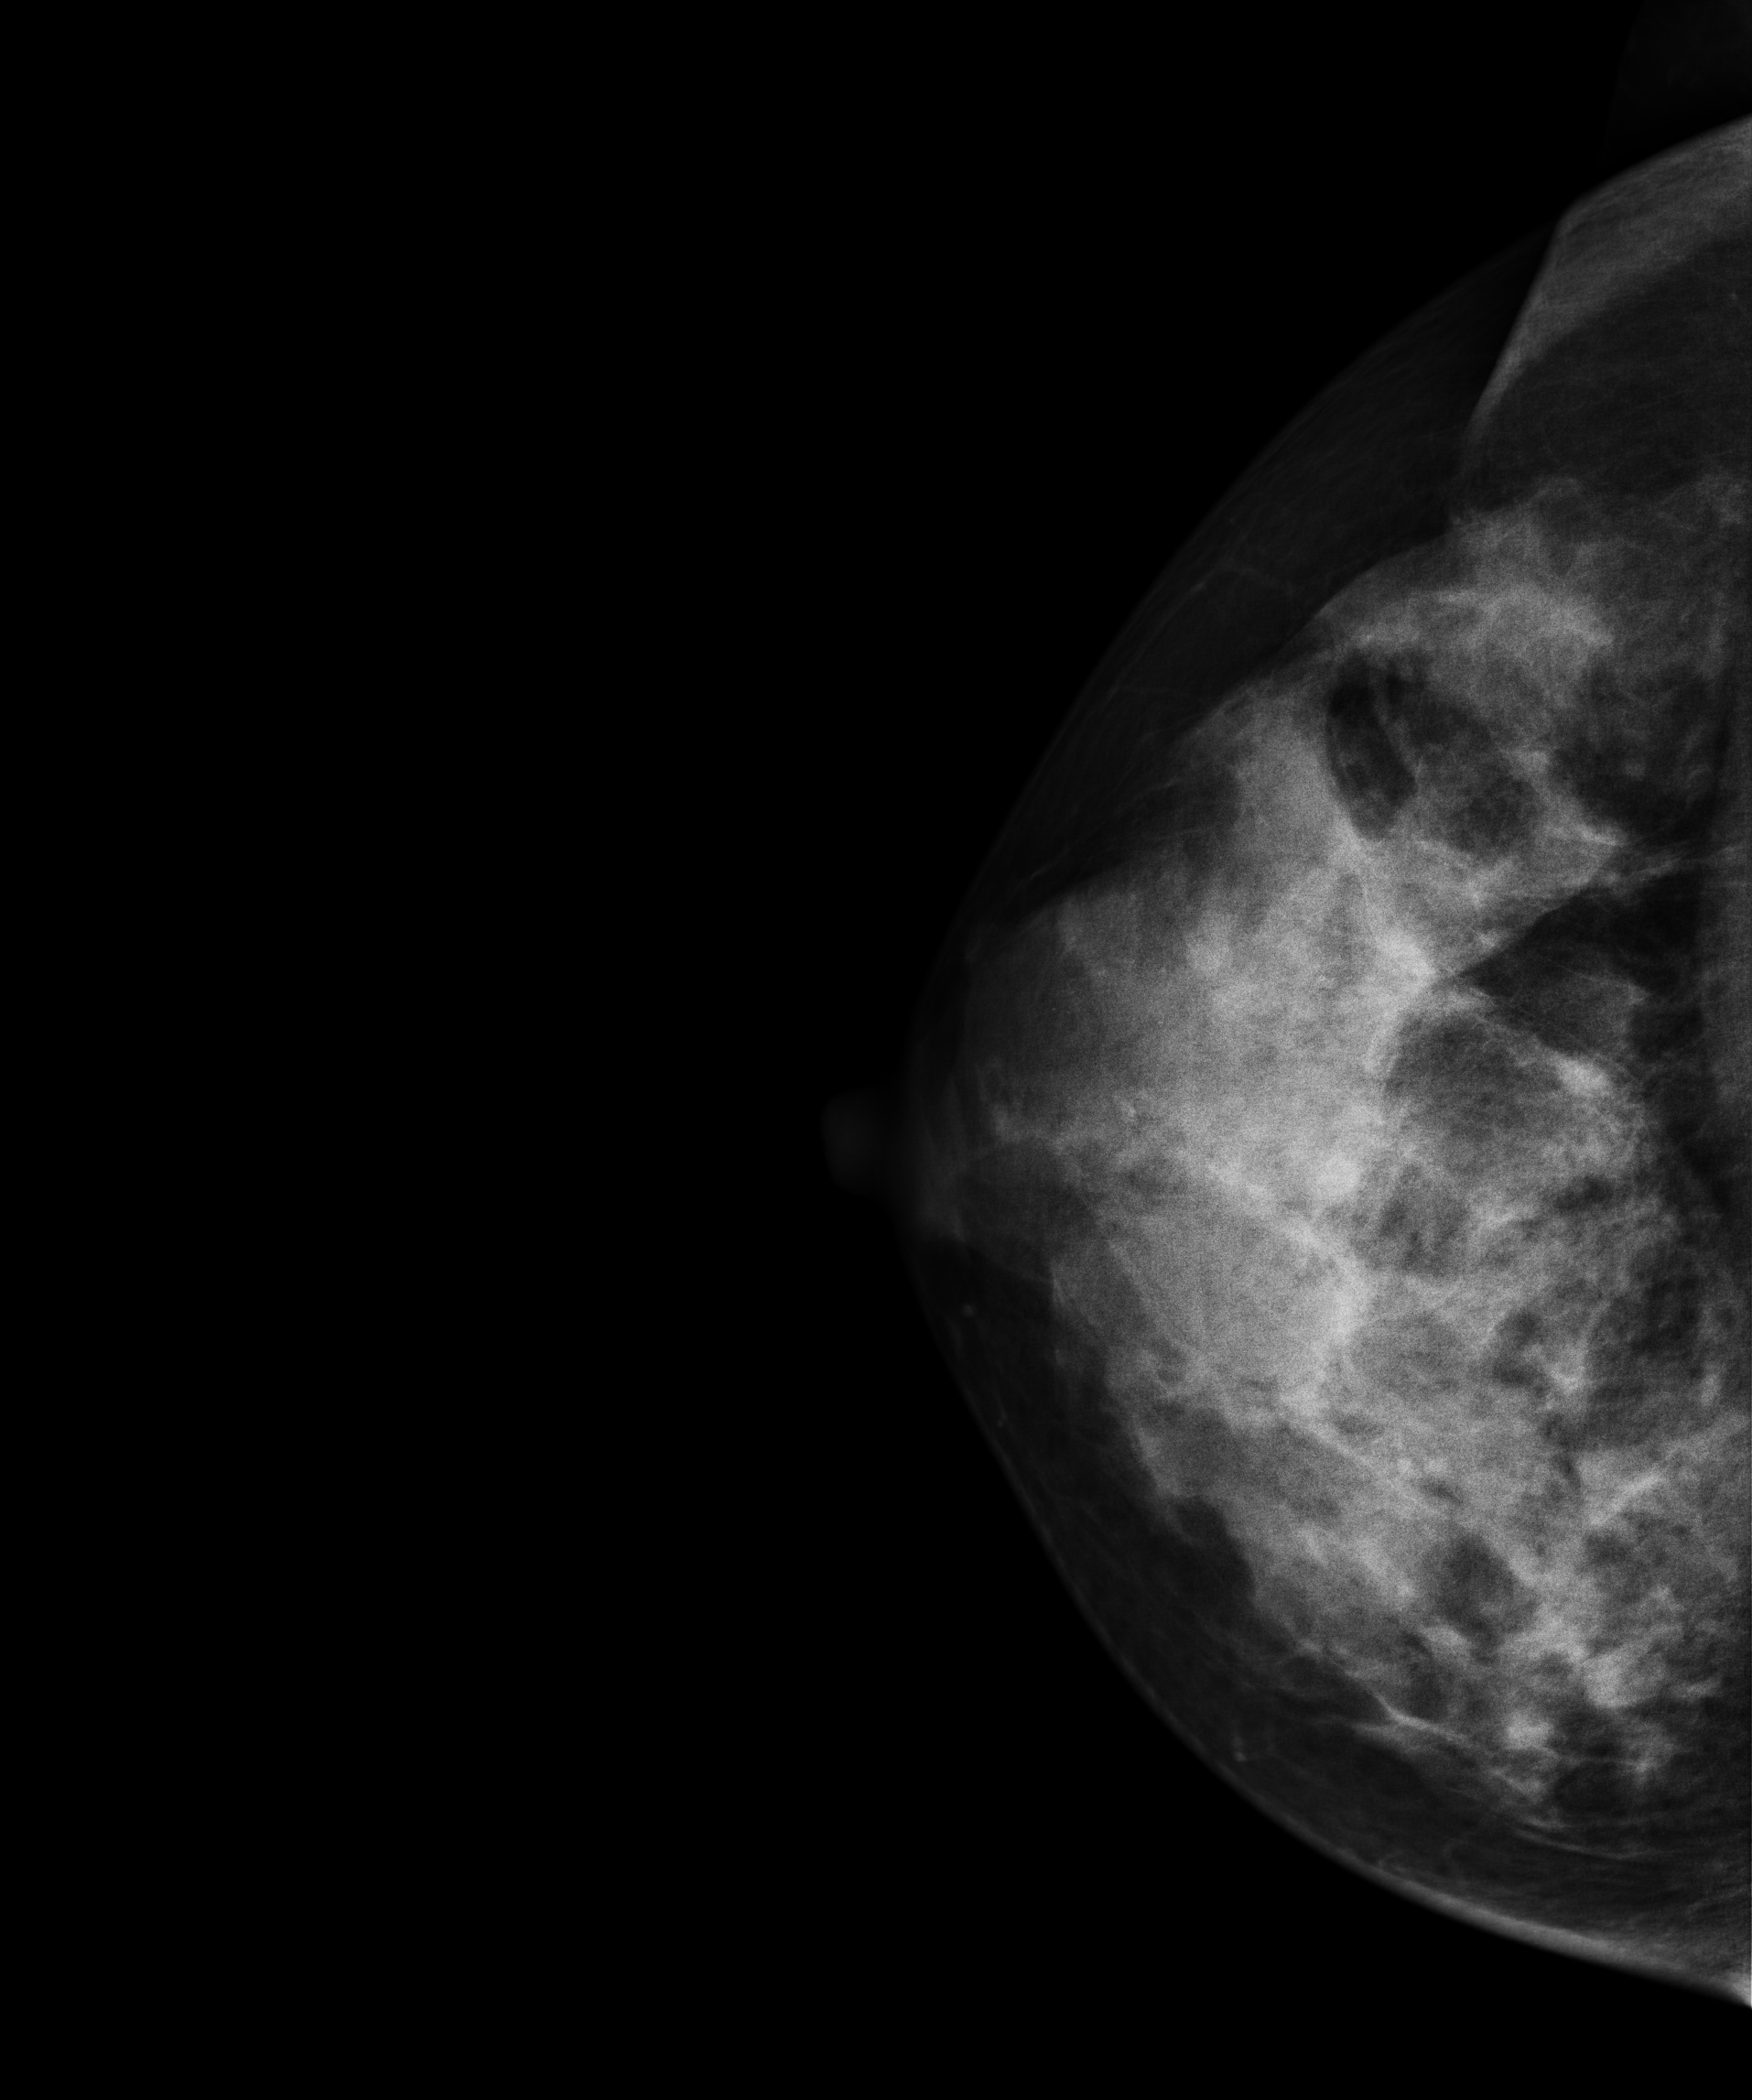
Digital mammography. Right breast, CC projection. 44 y/o patient.
This breast has a mass and calcifications, biopsy-confirmed benign.